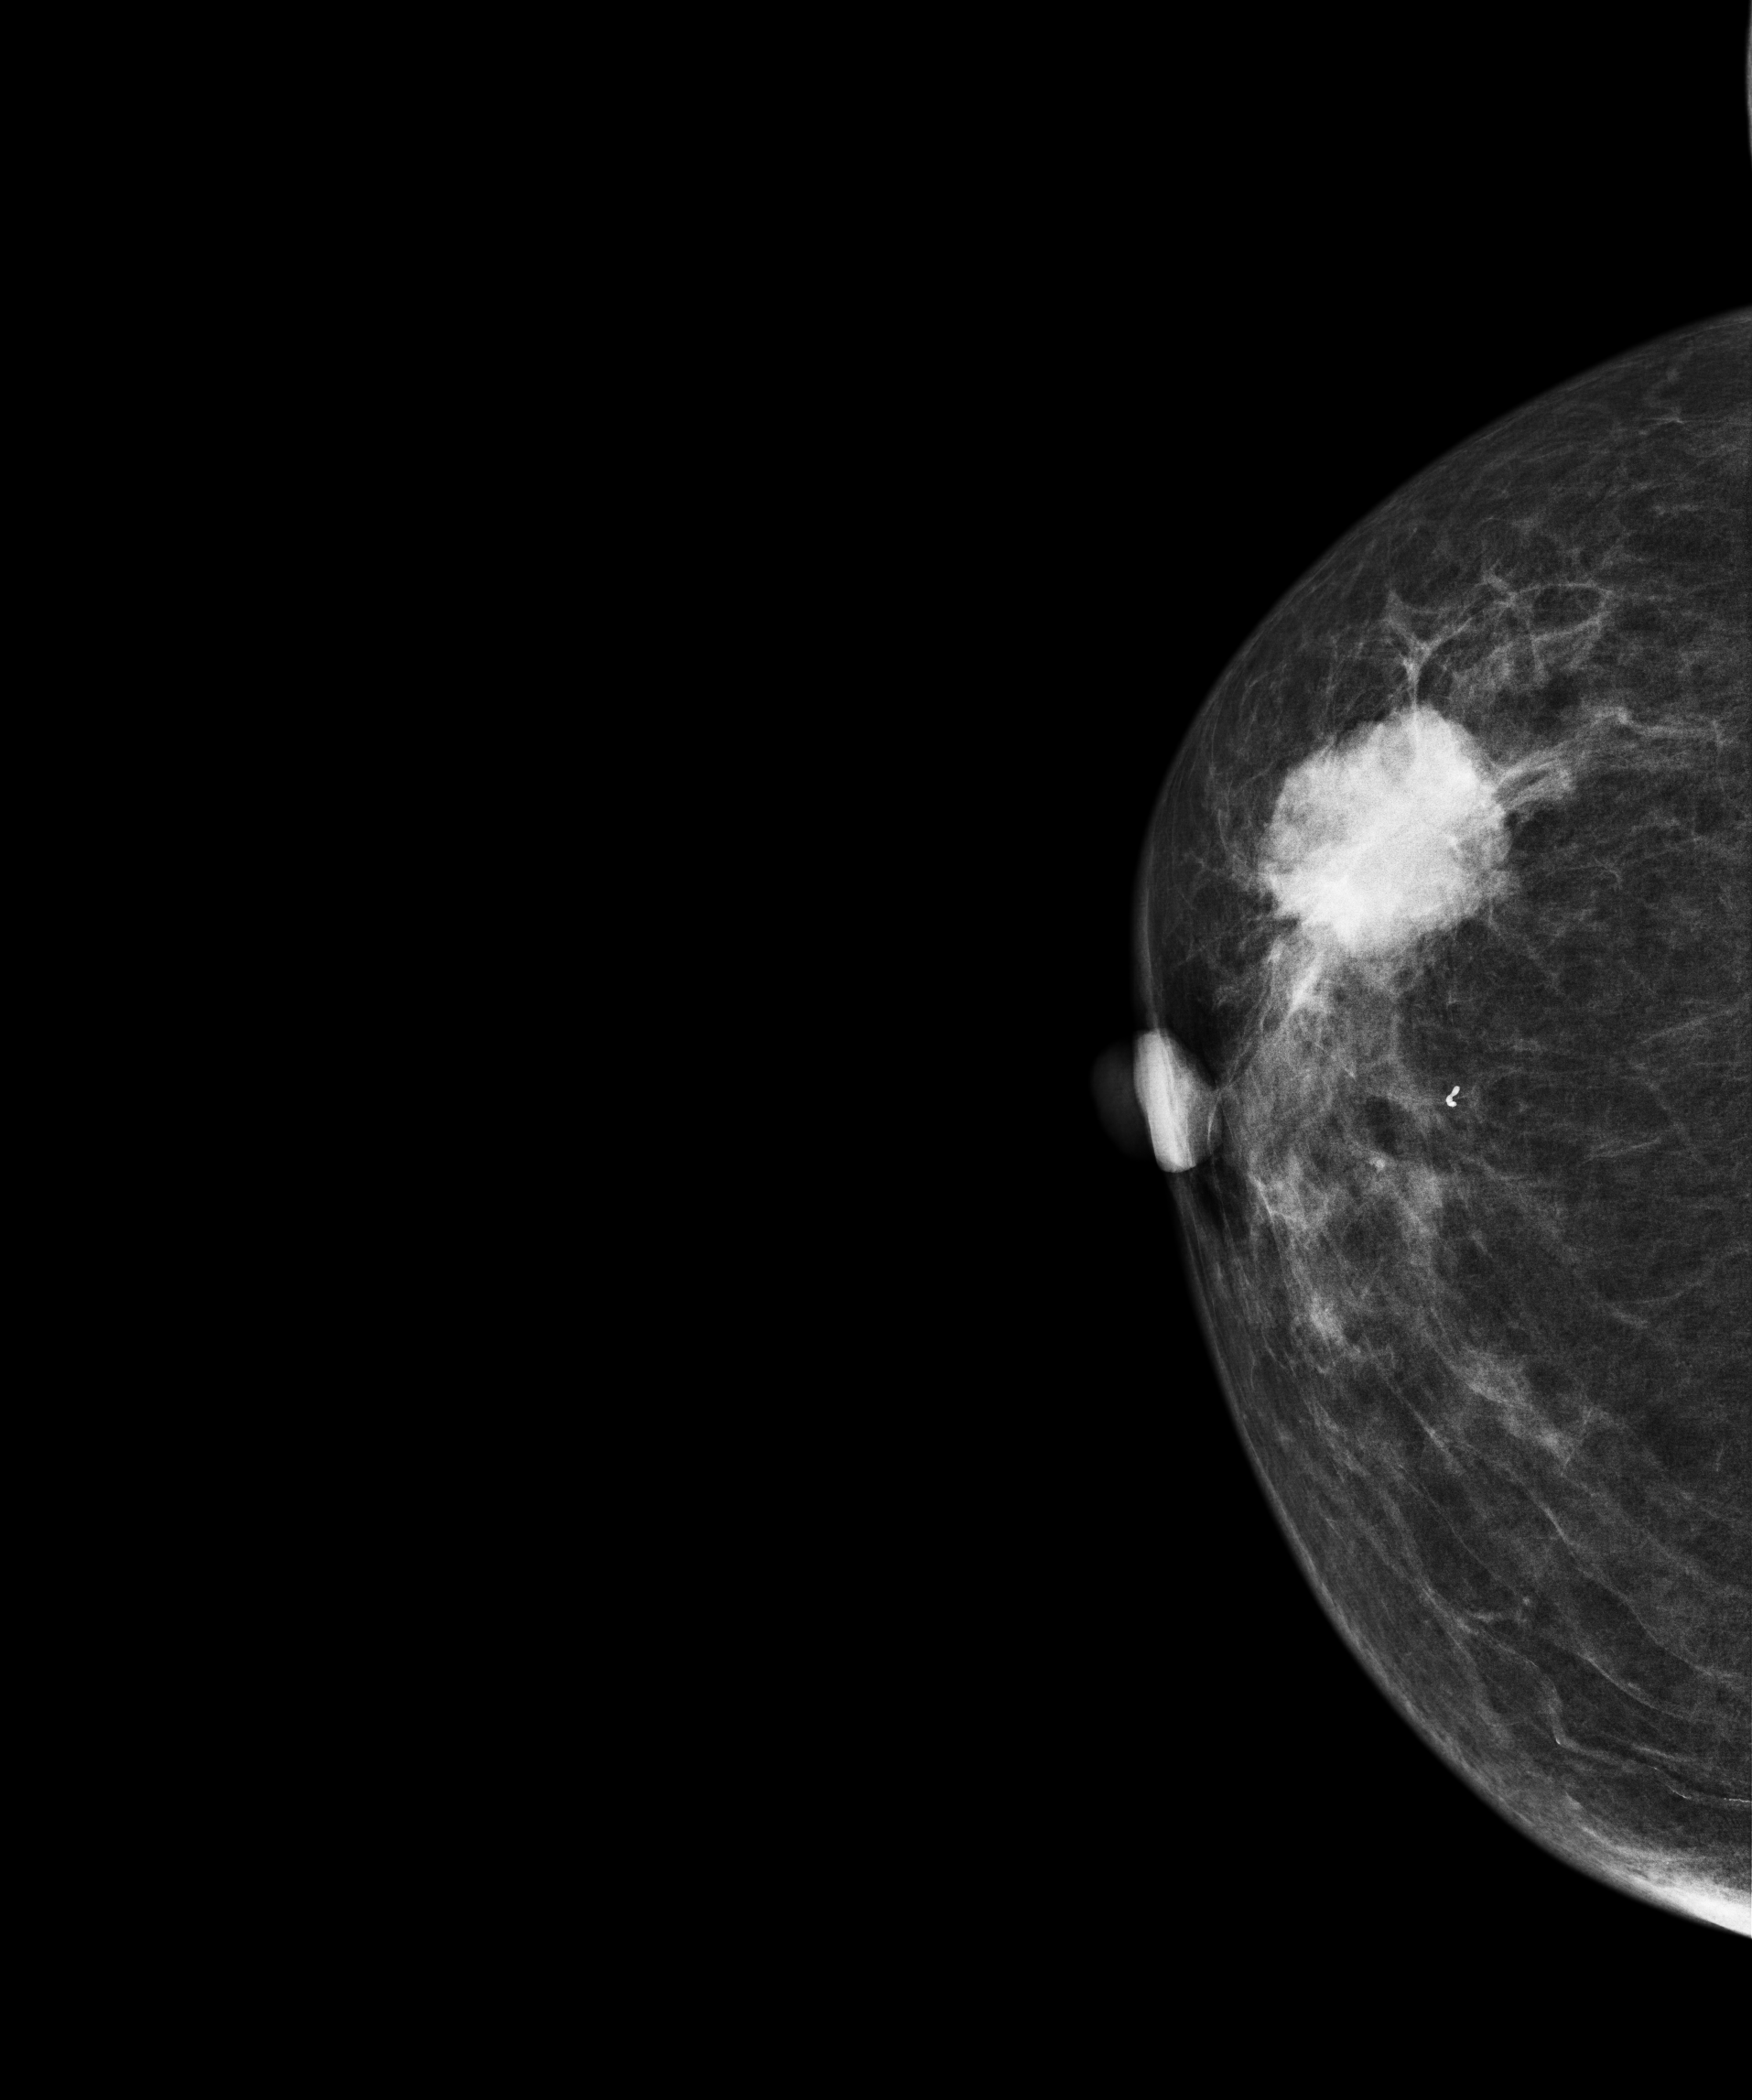
CC mammogram of the right breast. 78 y/o patient.
This breast has a mass and calcifications, histologically confirmed malignant.